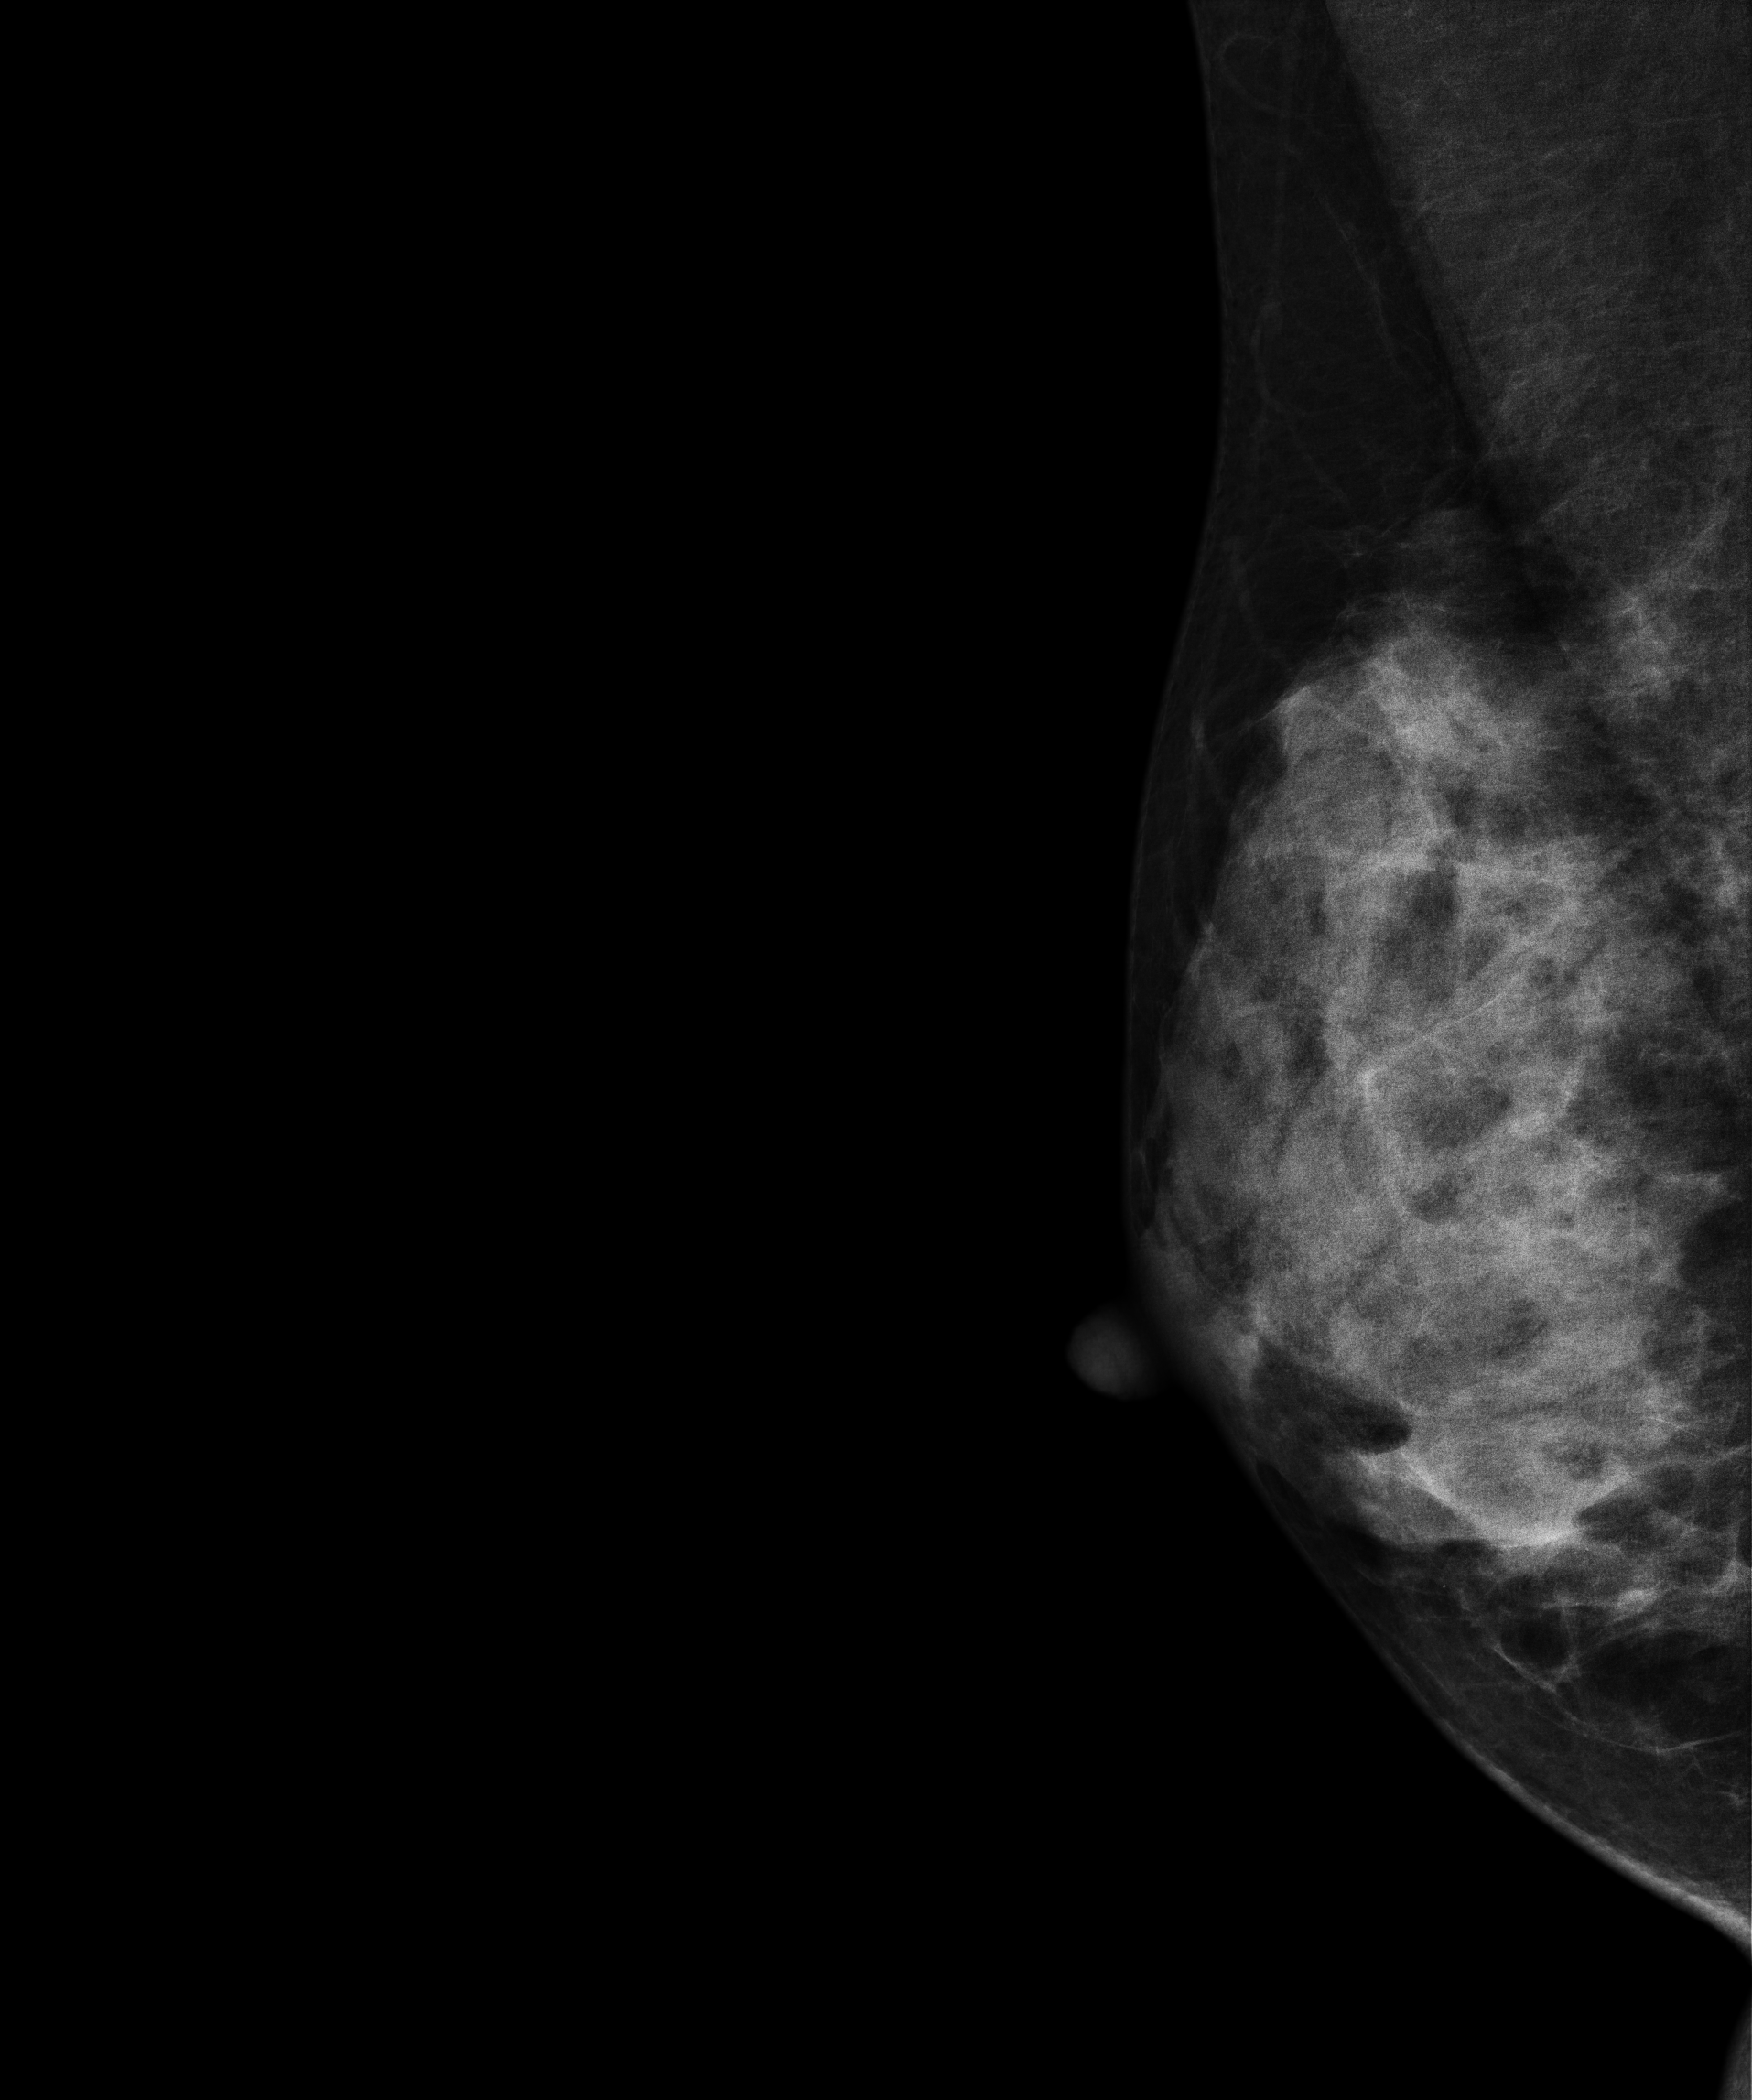
Right-breast mammogram, MLO. 41 y/o patient.
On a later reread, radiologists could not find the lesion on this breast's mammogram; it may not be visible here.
This breast has a mass and calcifications, histologically confirmed malignant.